Mammogram, right breast, cranio-caudal view. 46-year-old patient.
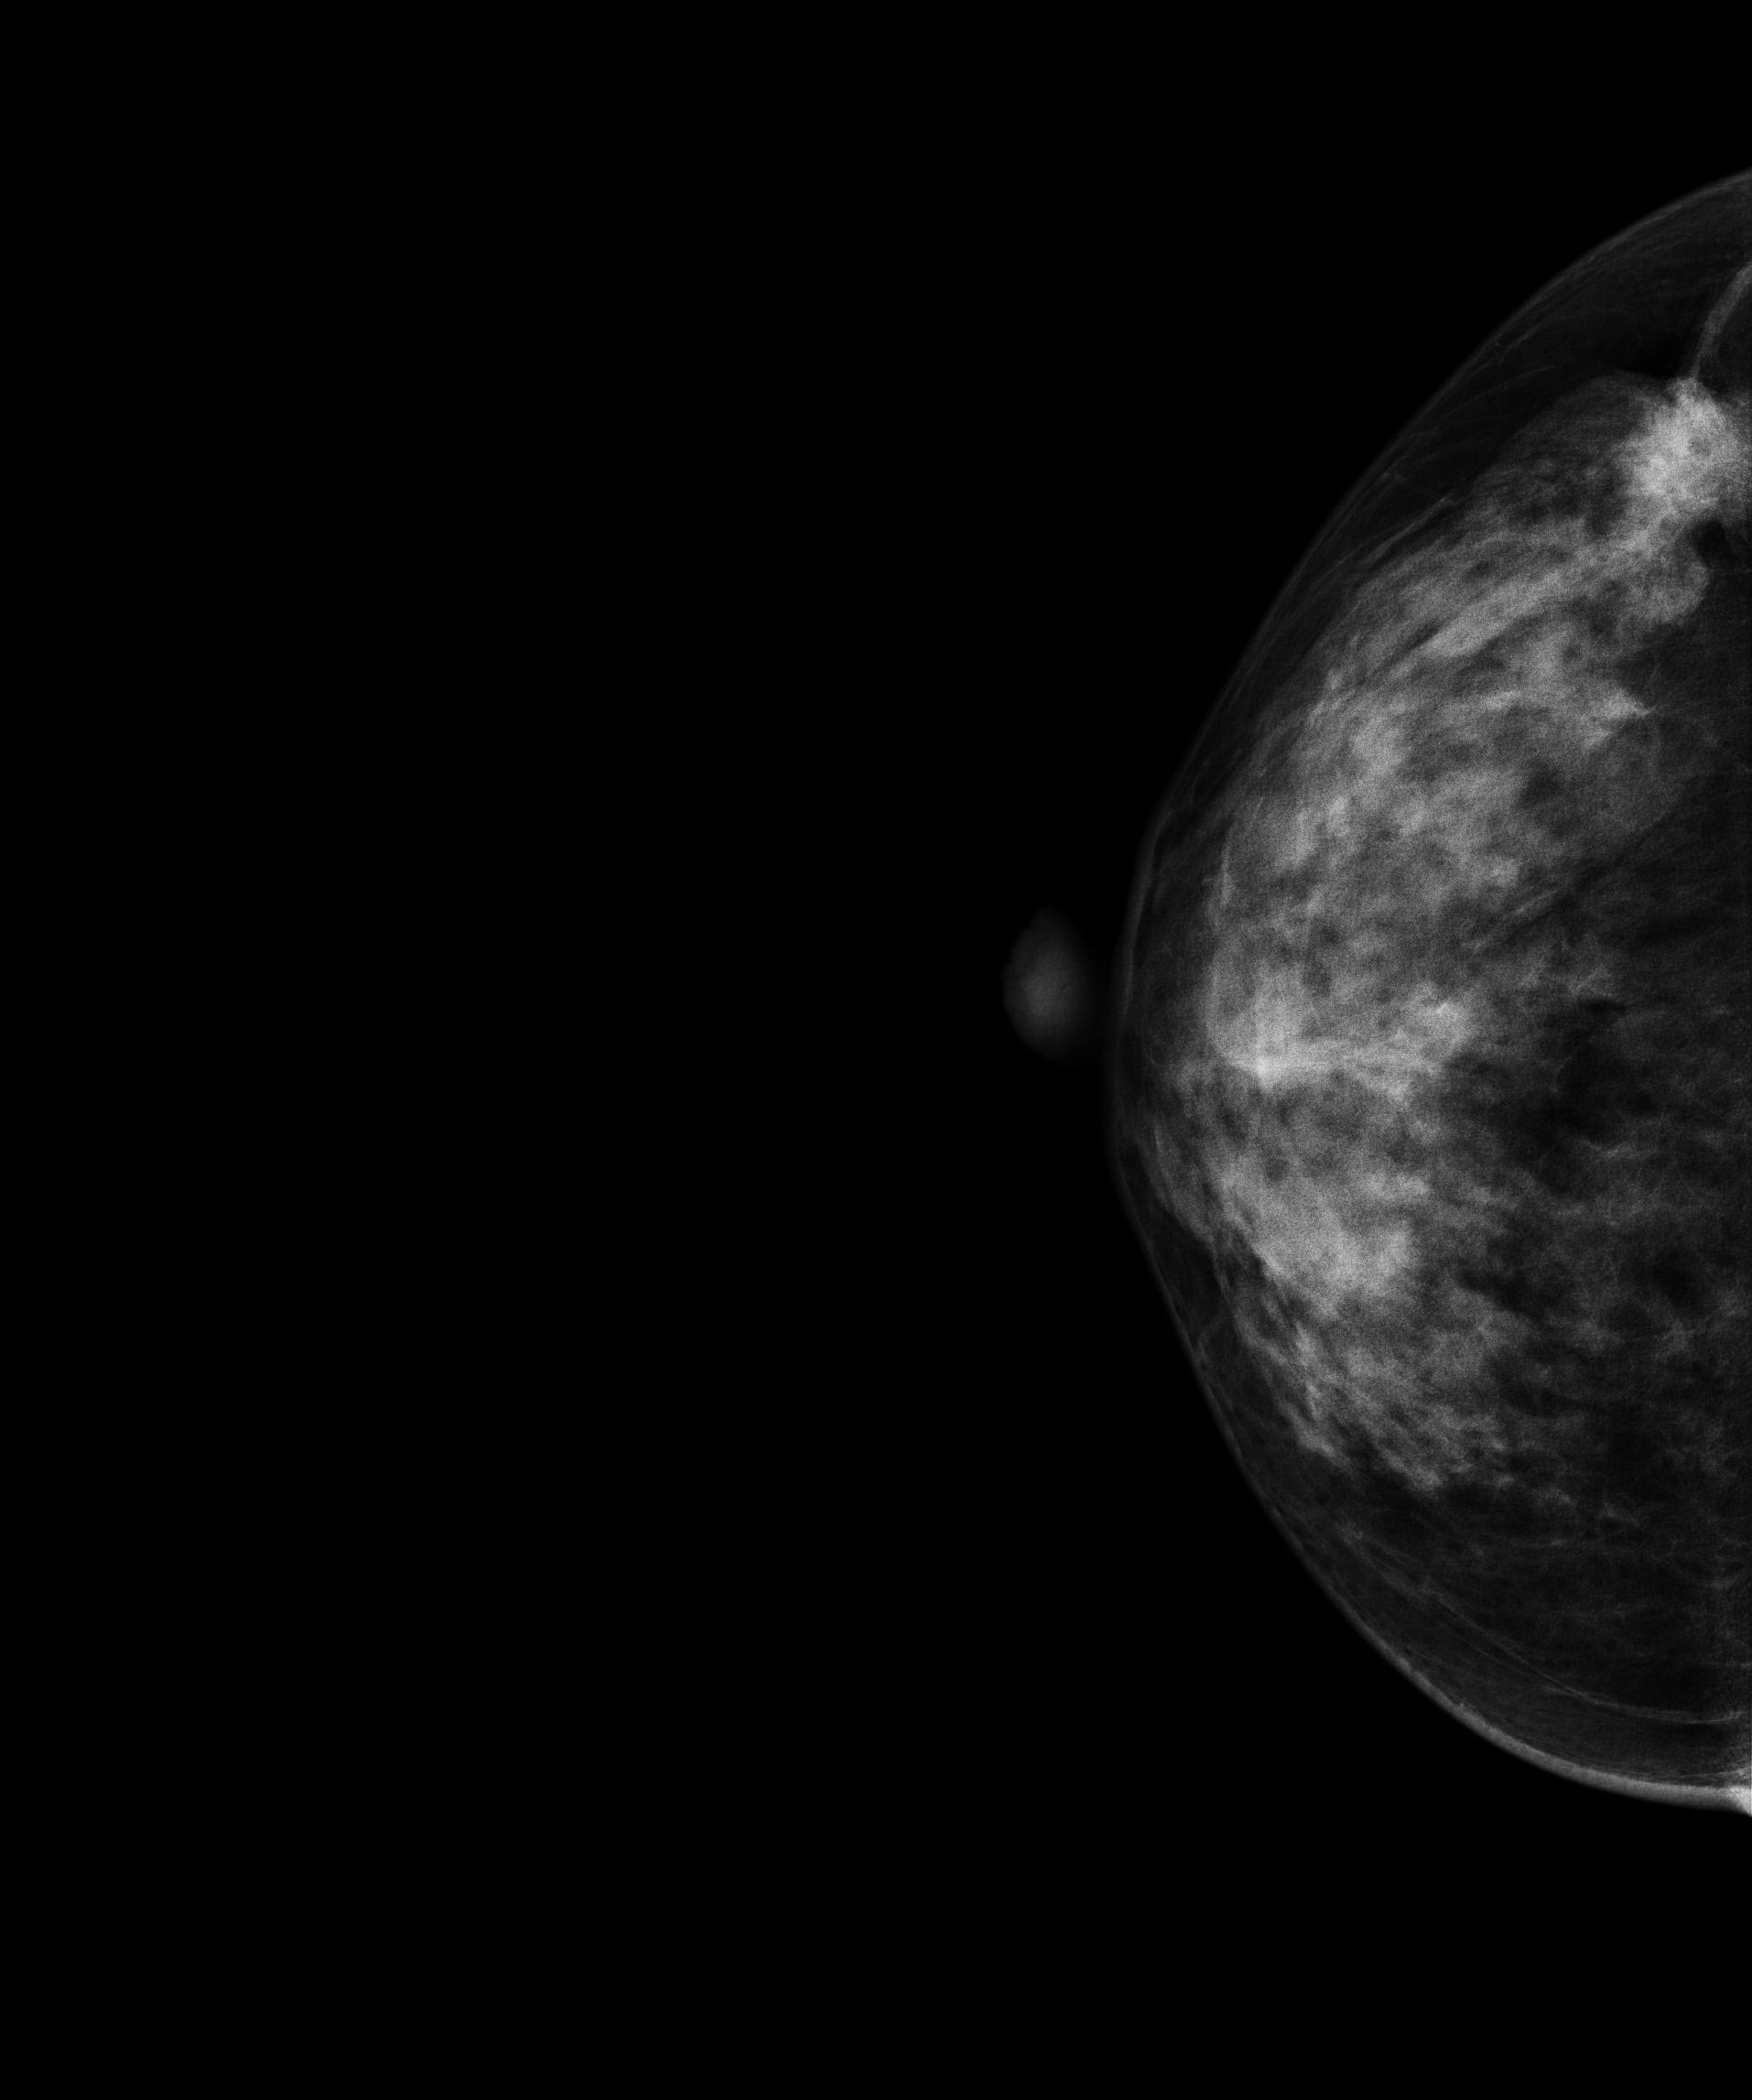
This breast has a mass, pathology-confirmed malignant. Molecular subtype: luminal A.